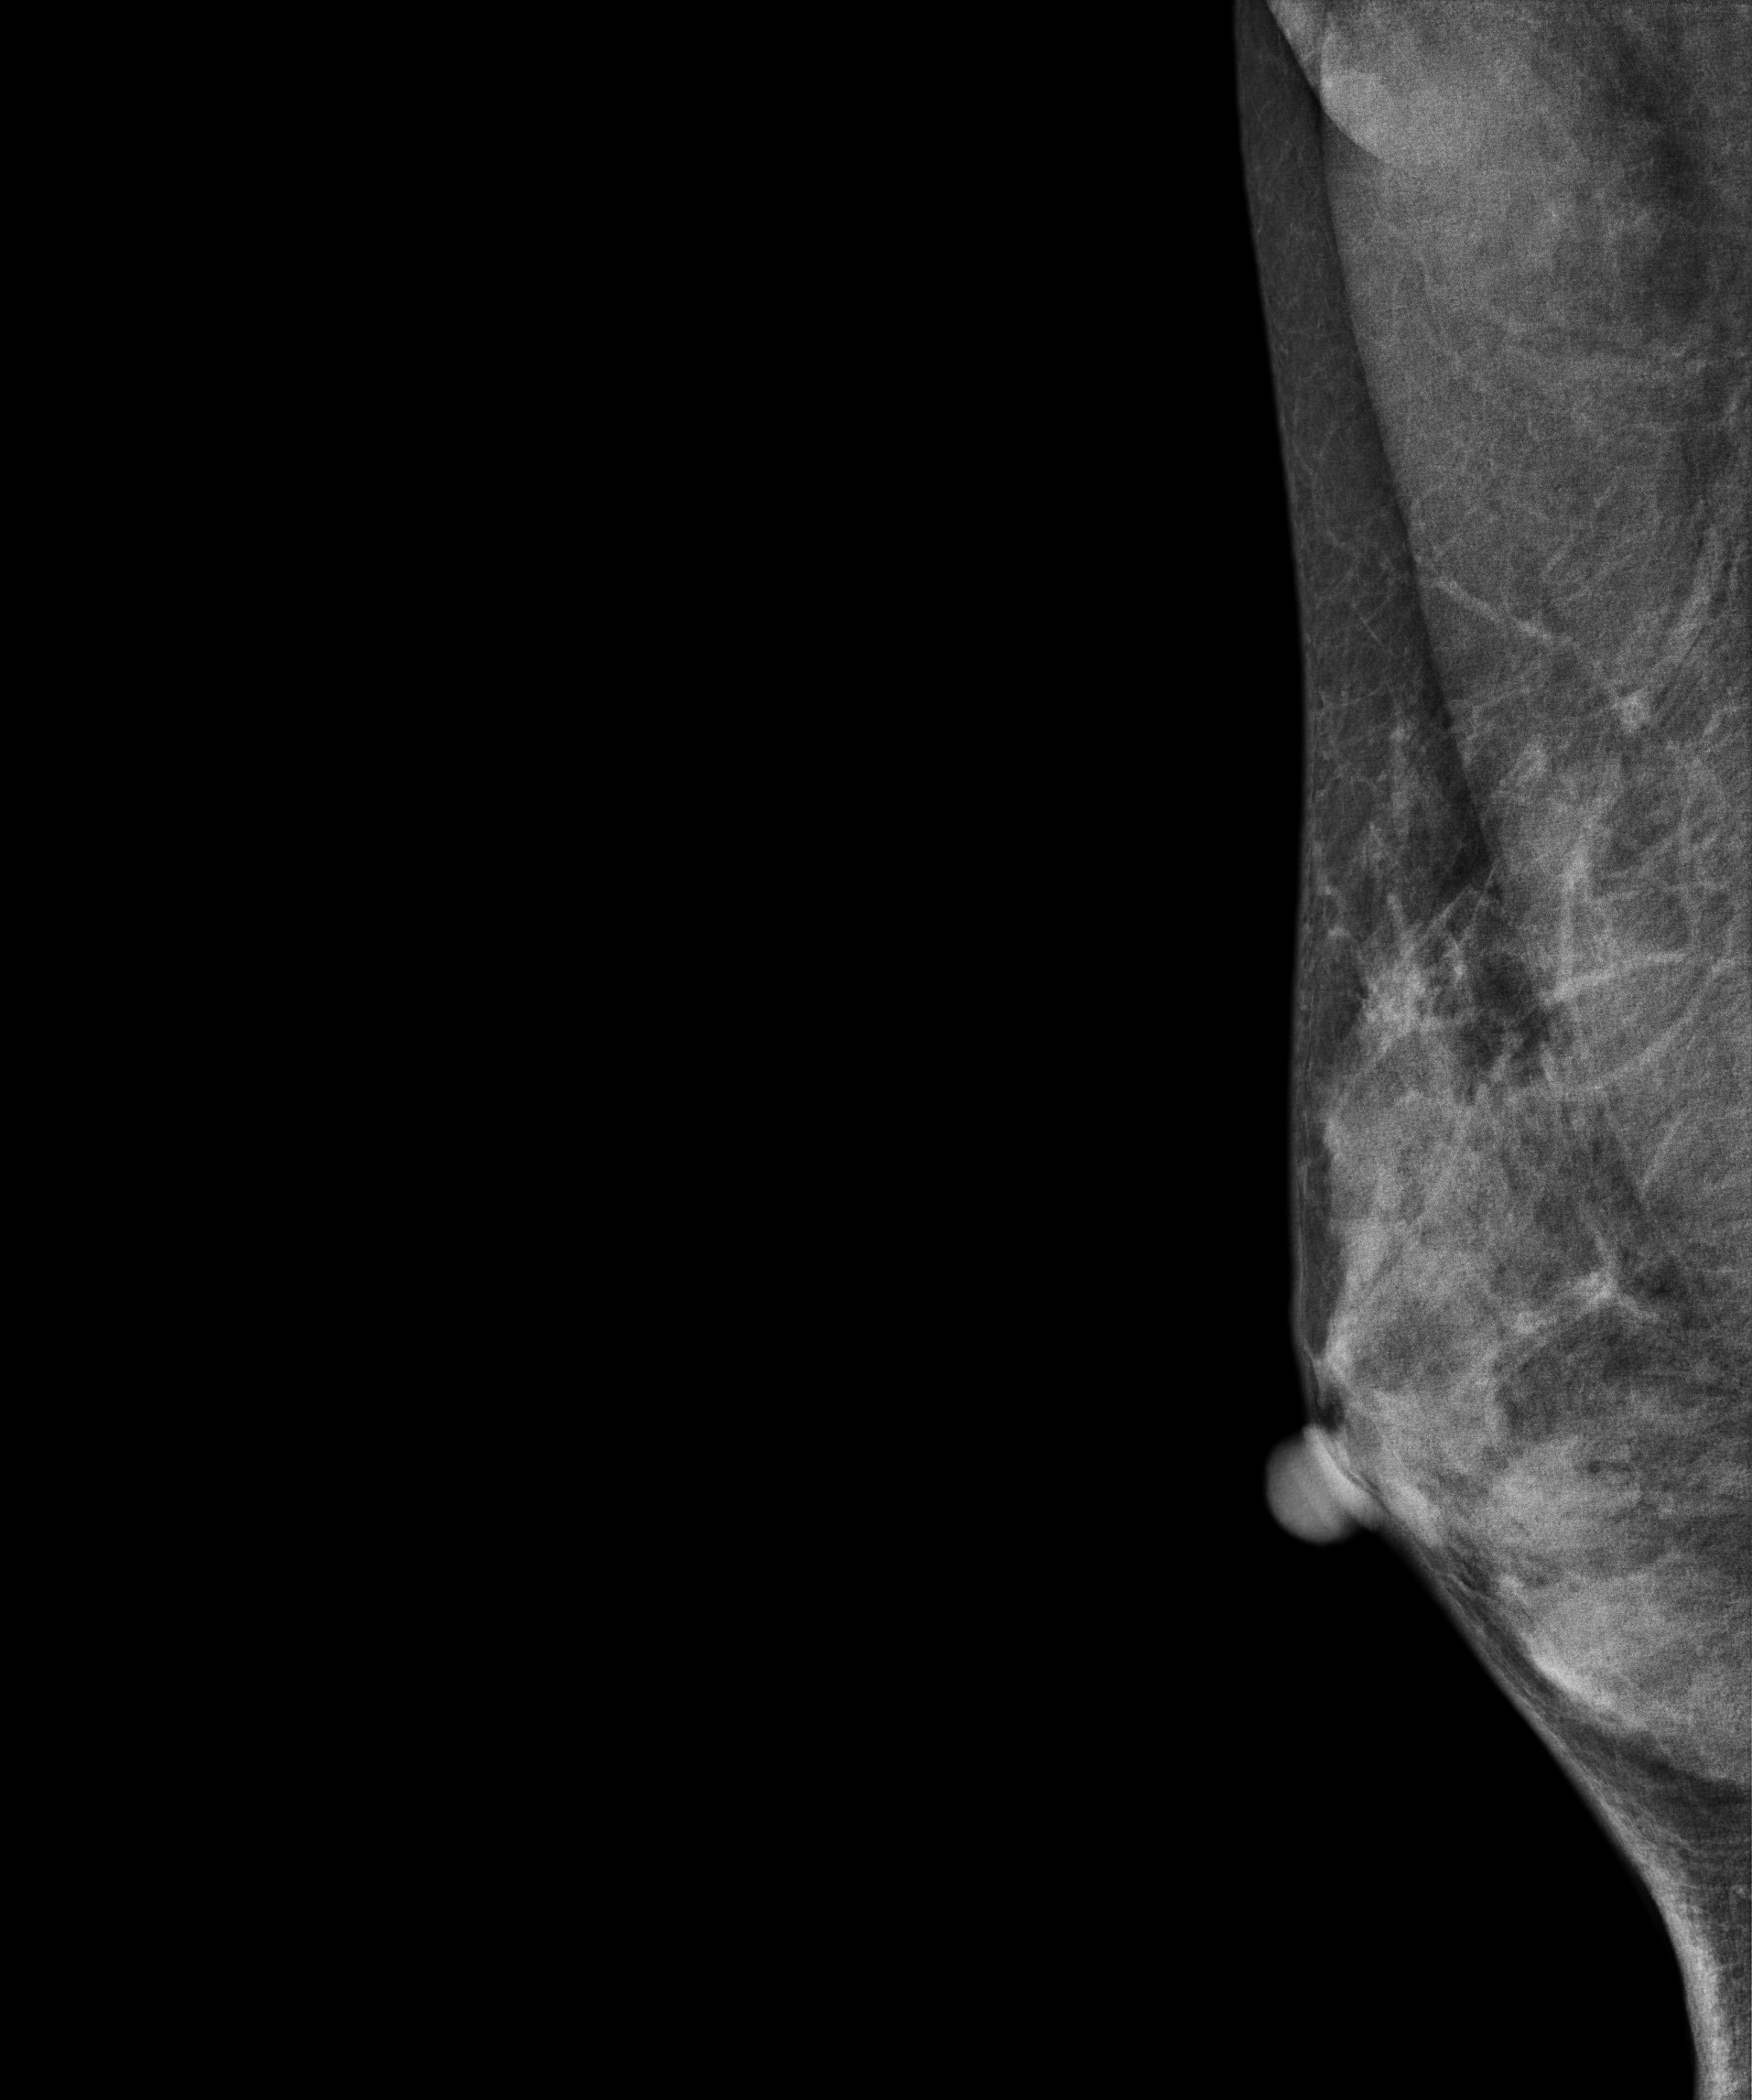
Digital mammography. Right breast, medio-lateral oblique projection. 37 y/o patient.
Contralateral breast — no documented abnormality on this side.